MLO mammogram of the left breast. 57-year-old patient.
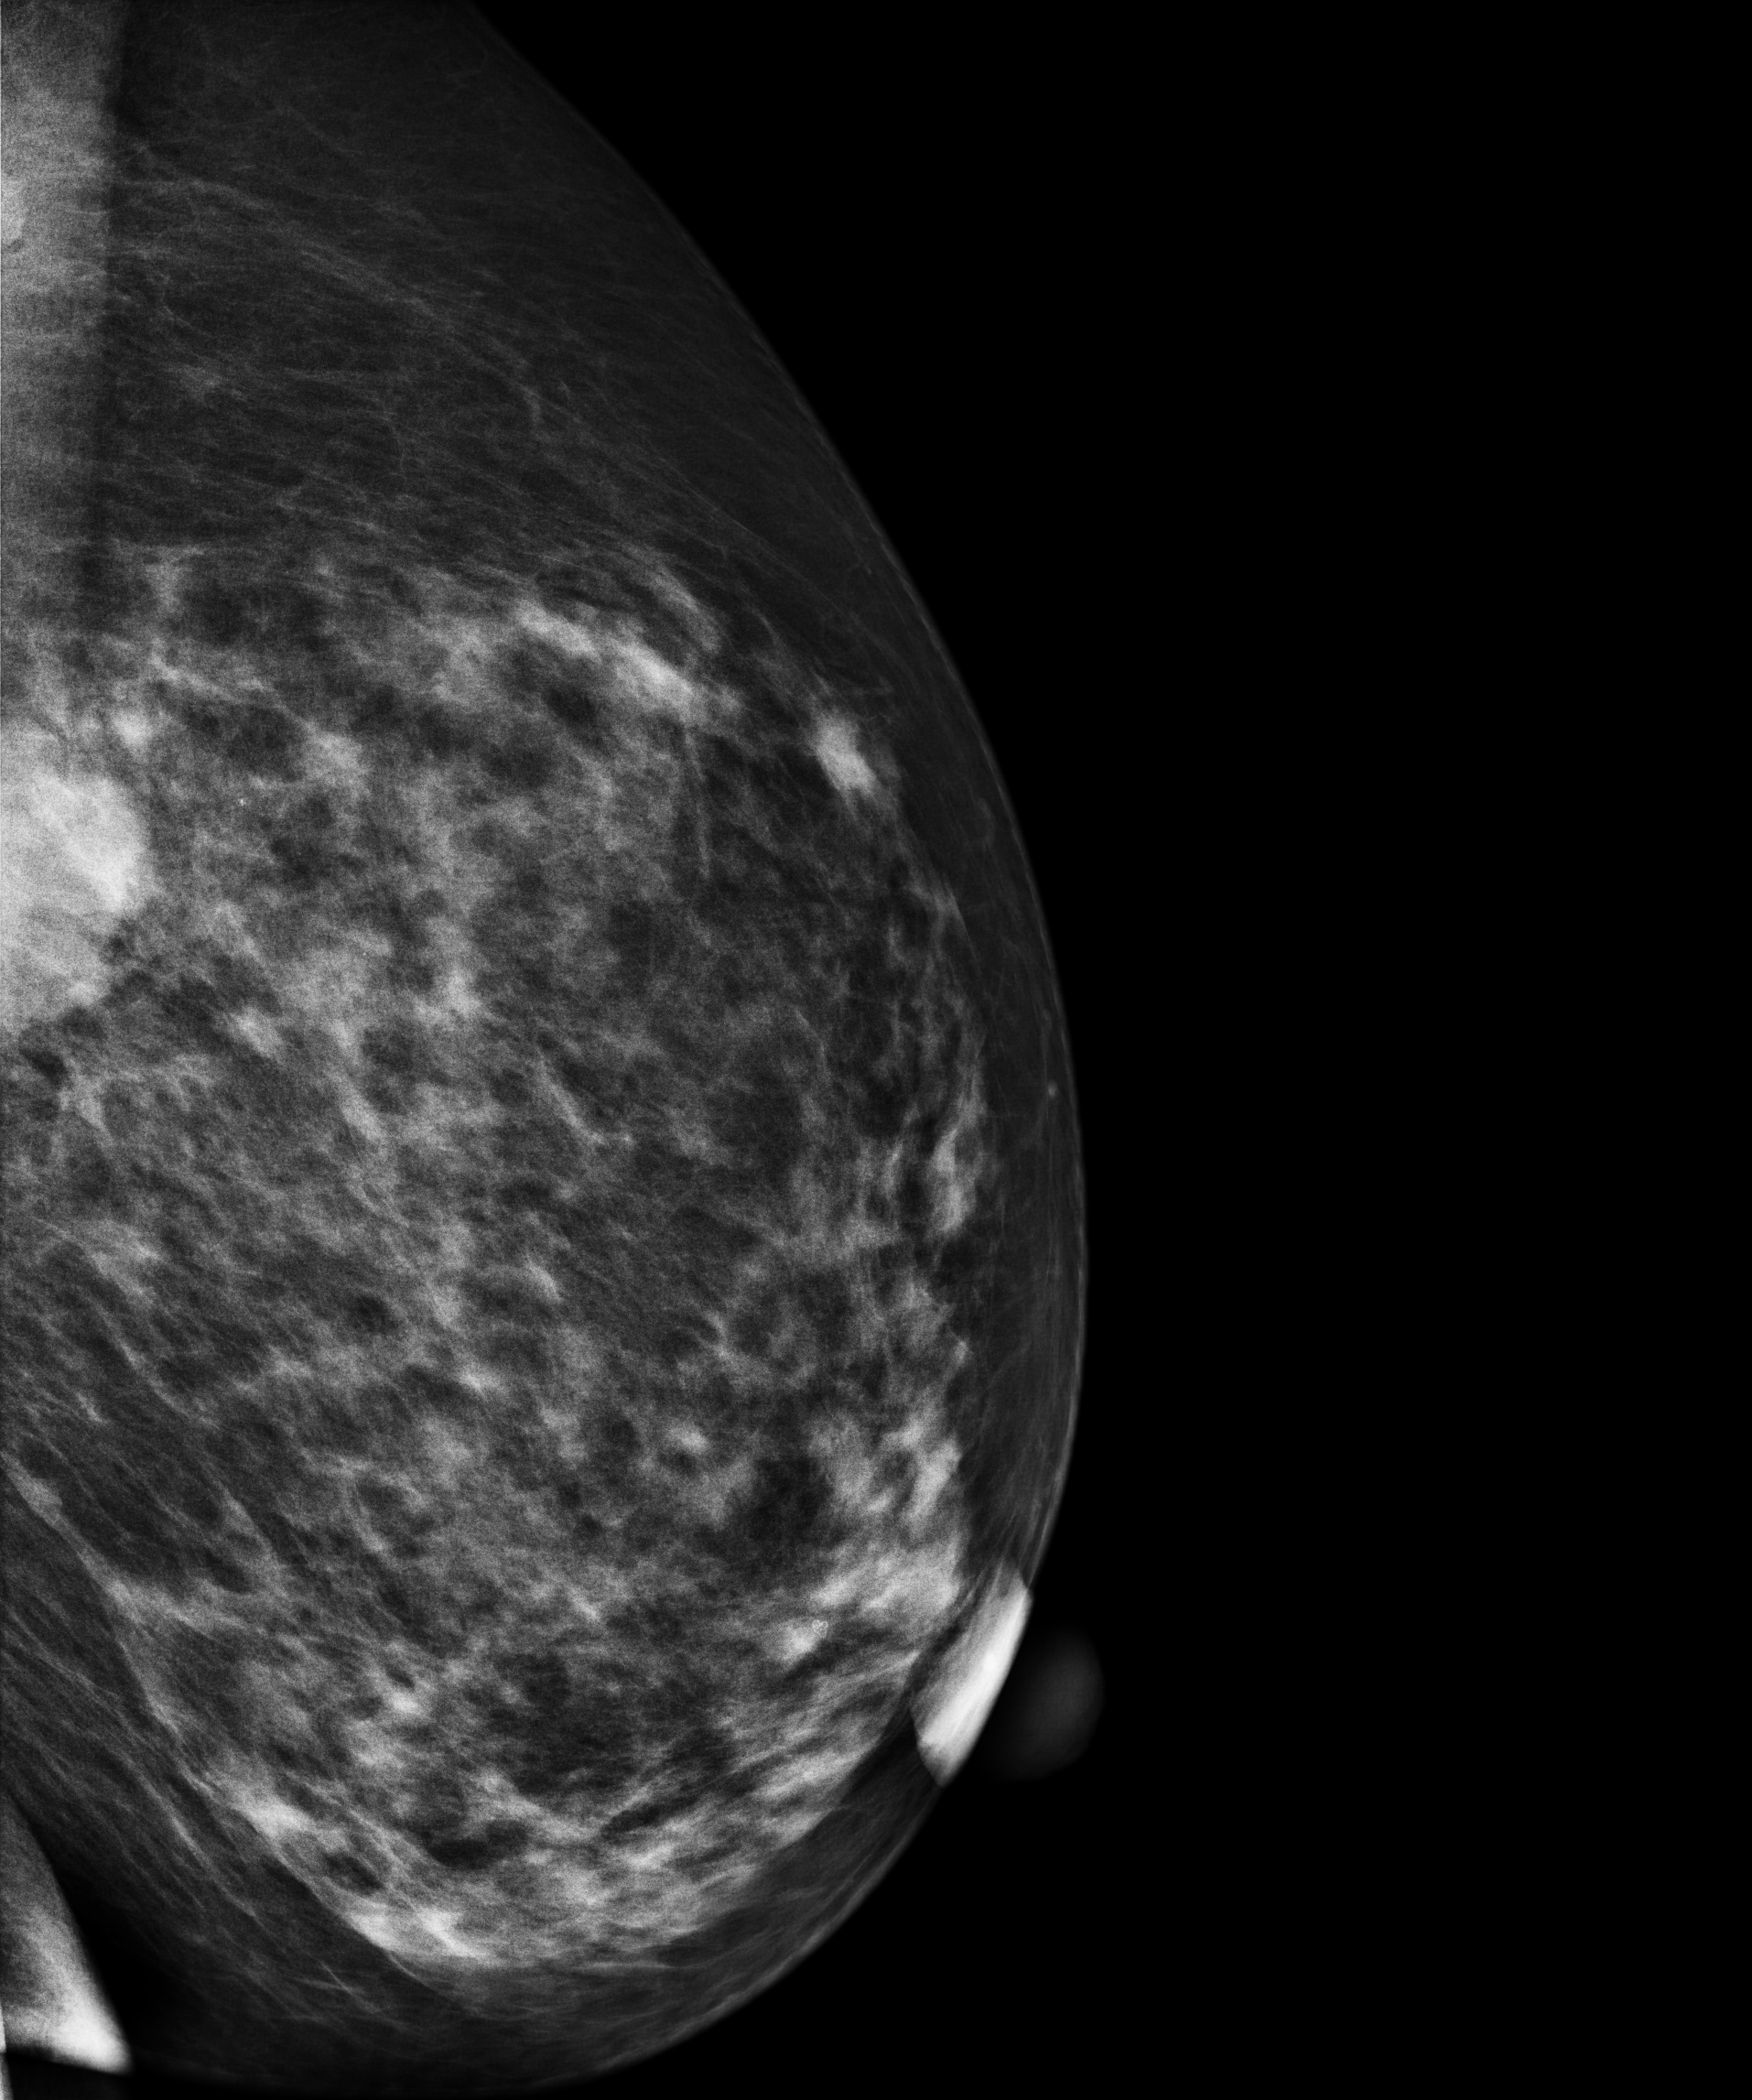
This breast has a mass, biopsy-proven malignant. Molecular subtype: HER2-enriched.